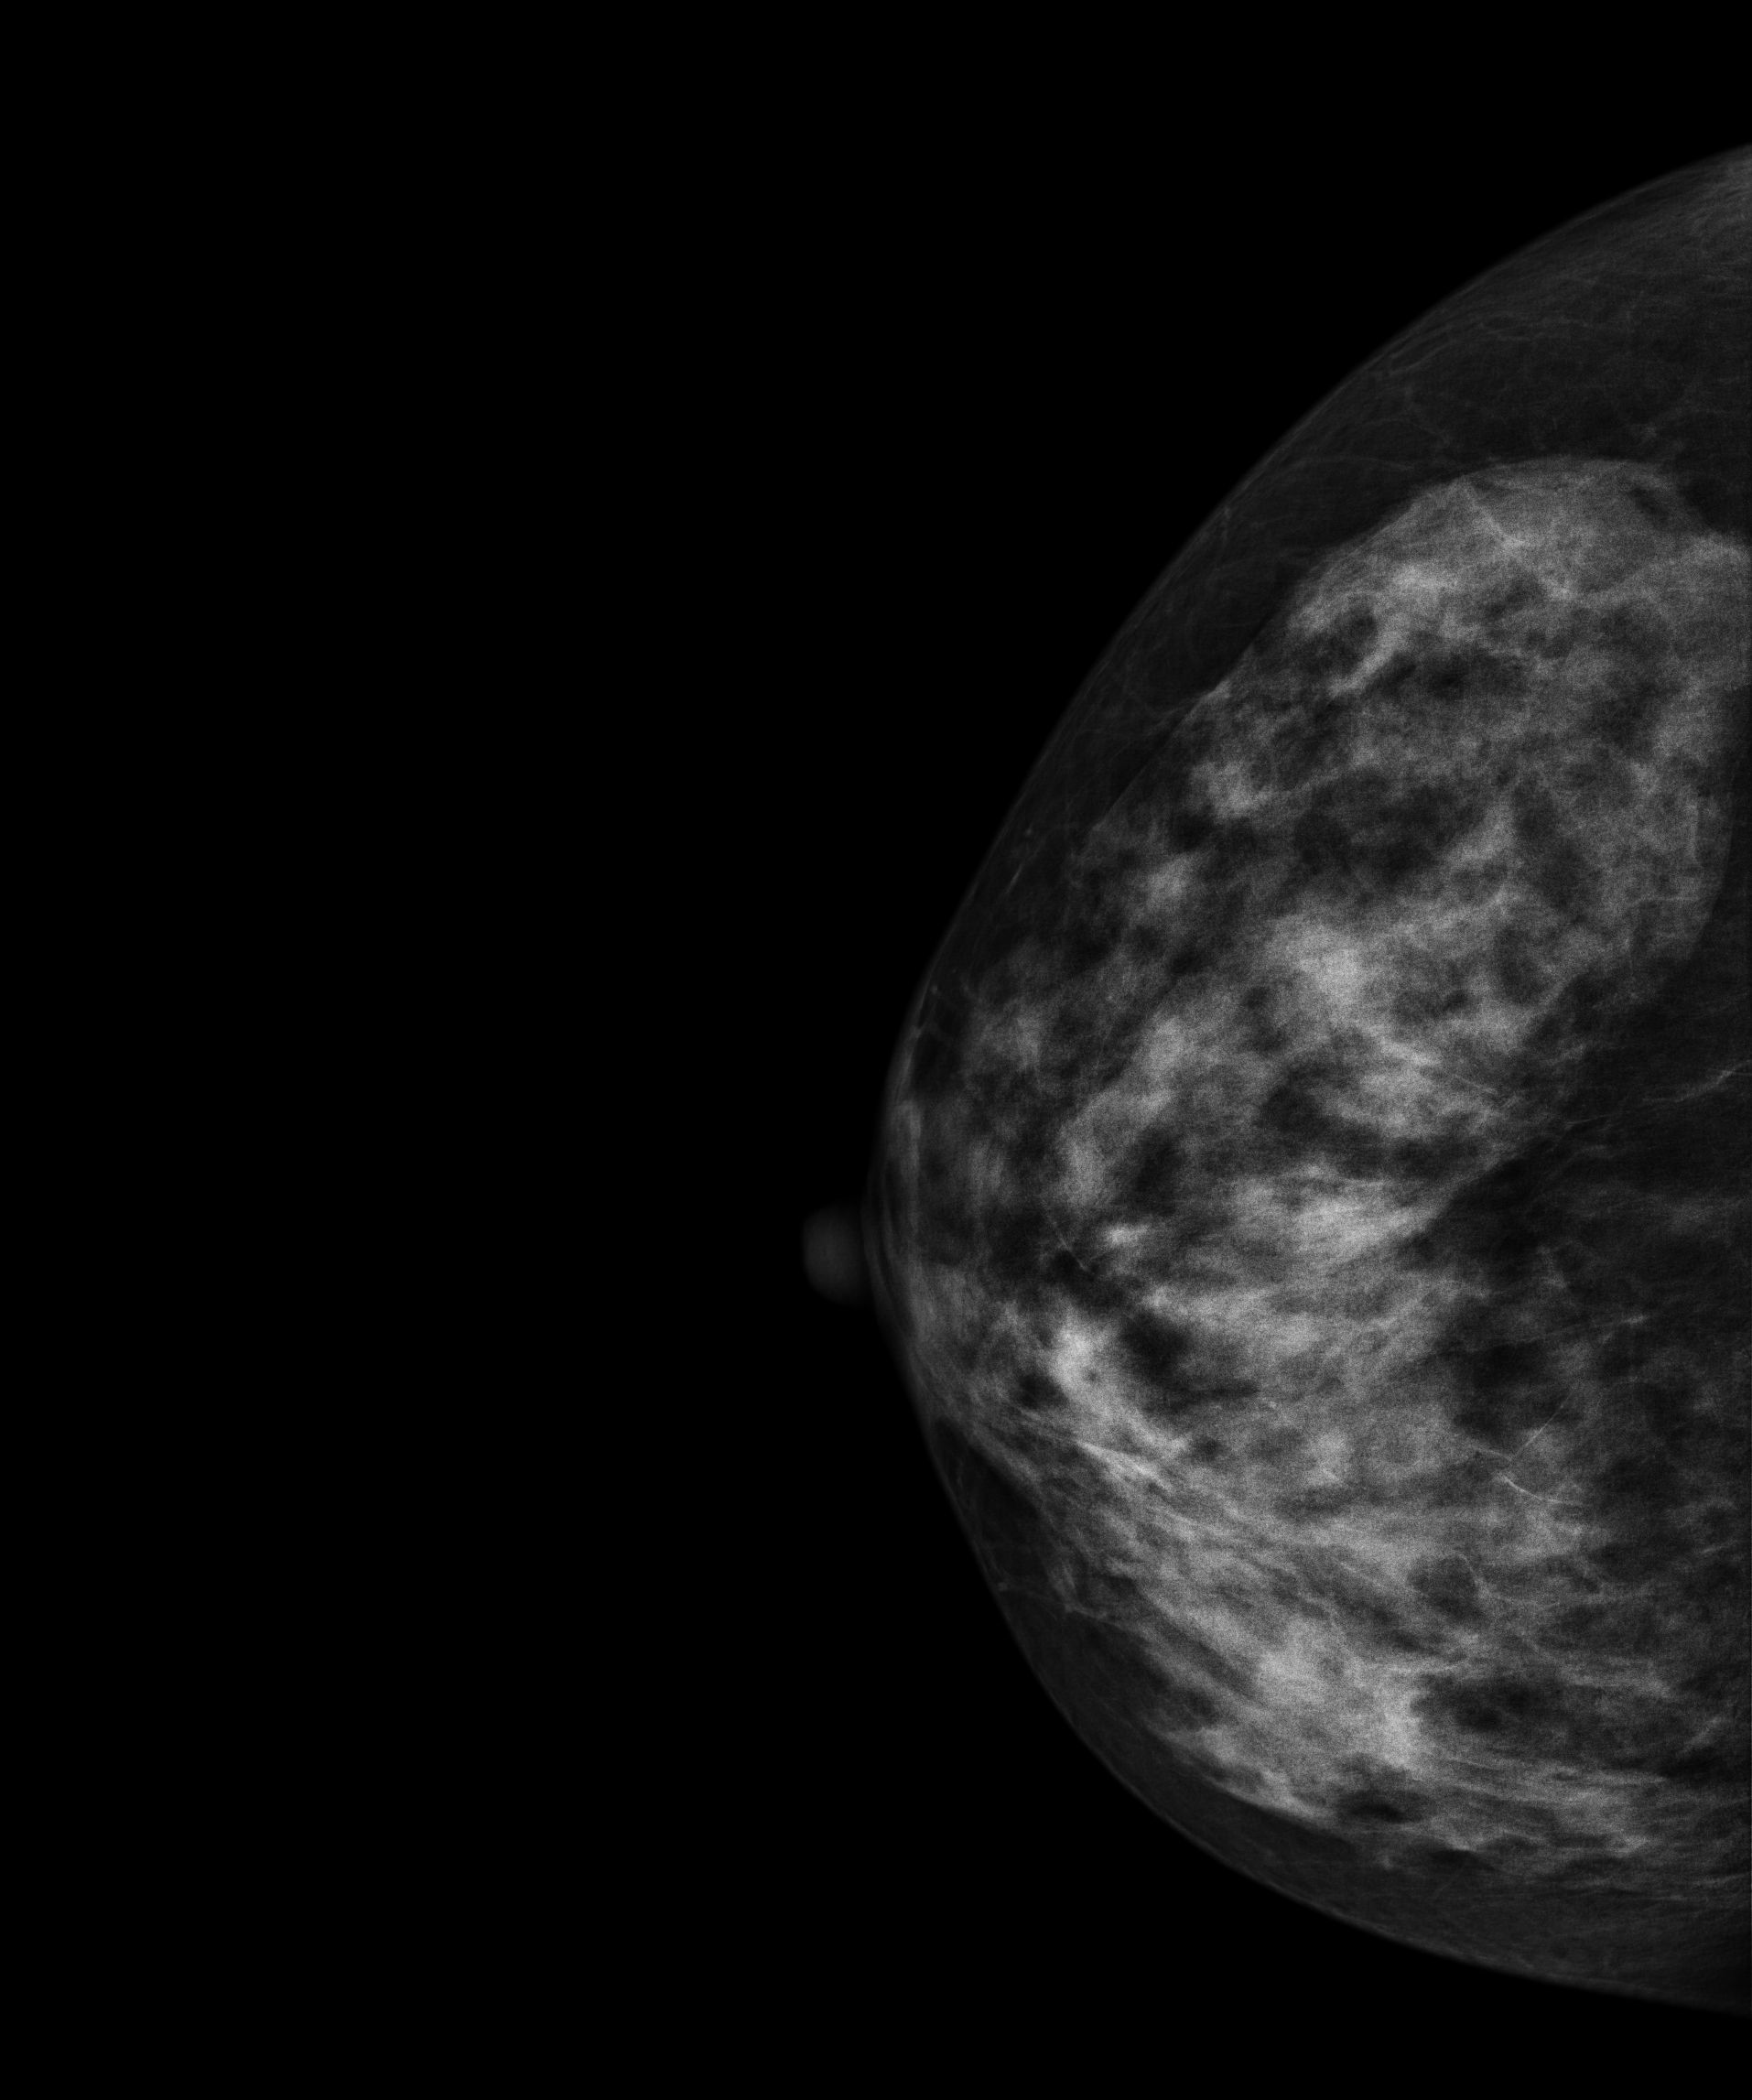
Mammogram — right CC. 56-year-old patient.
Contralateral breast — no documented abnormality on this side.